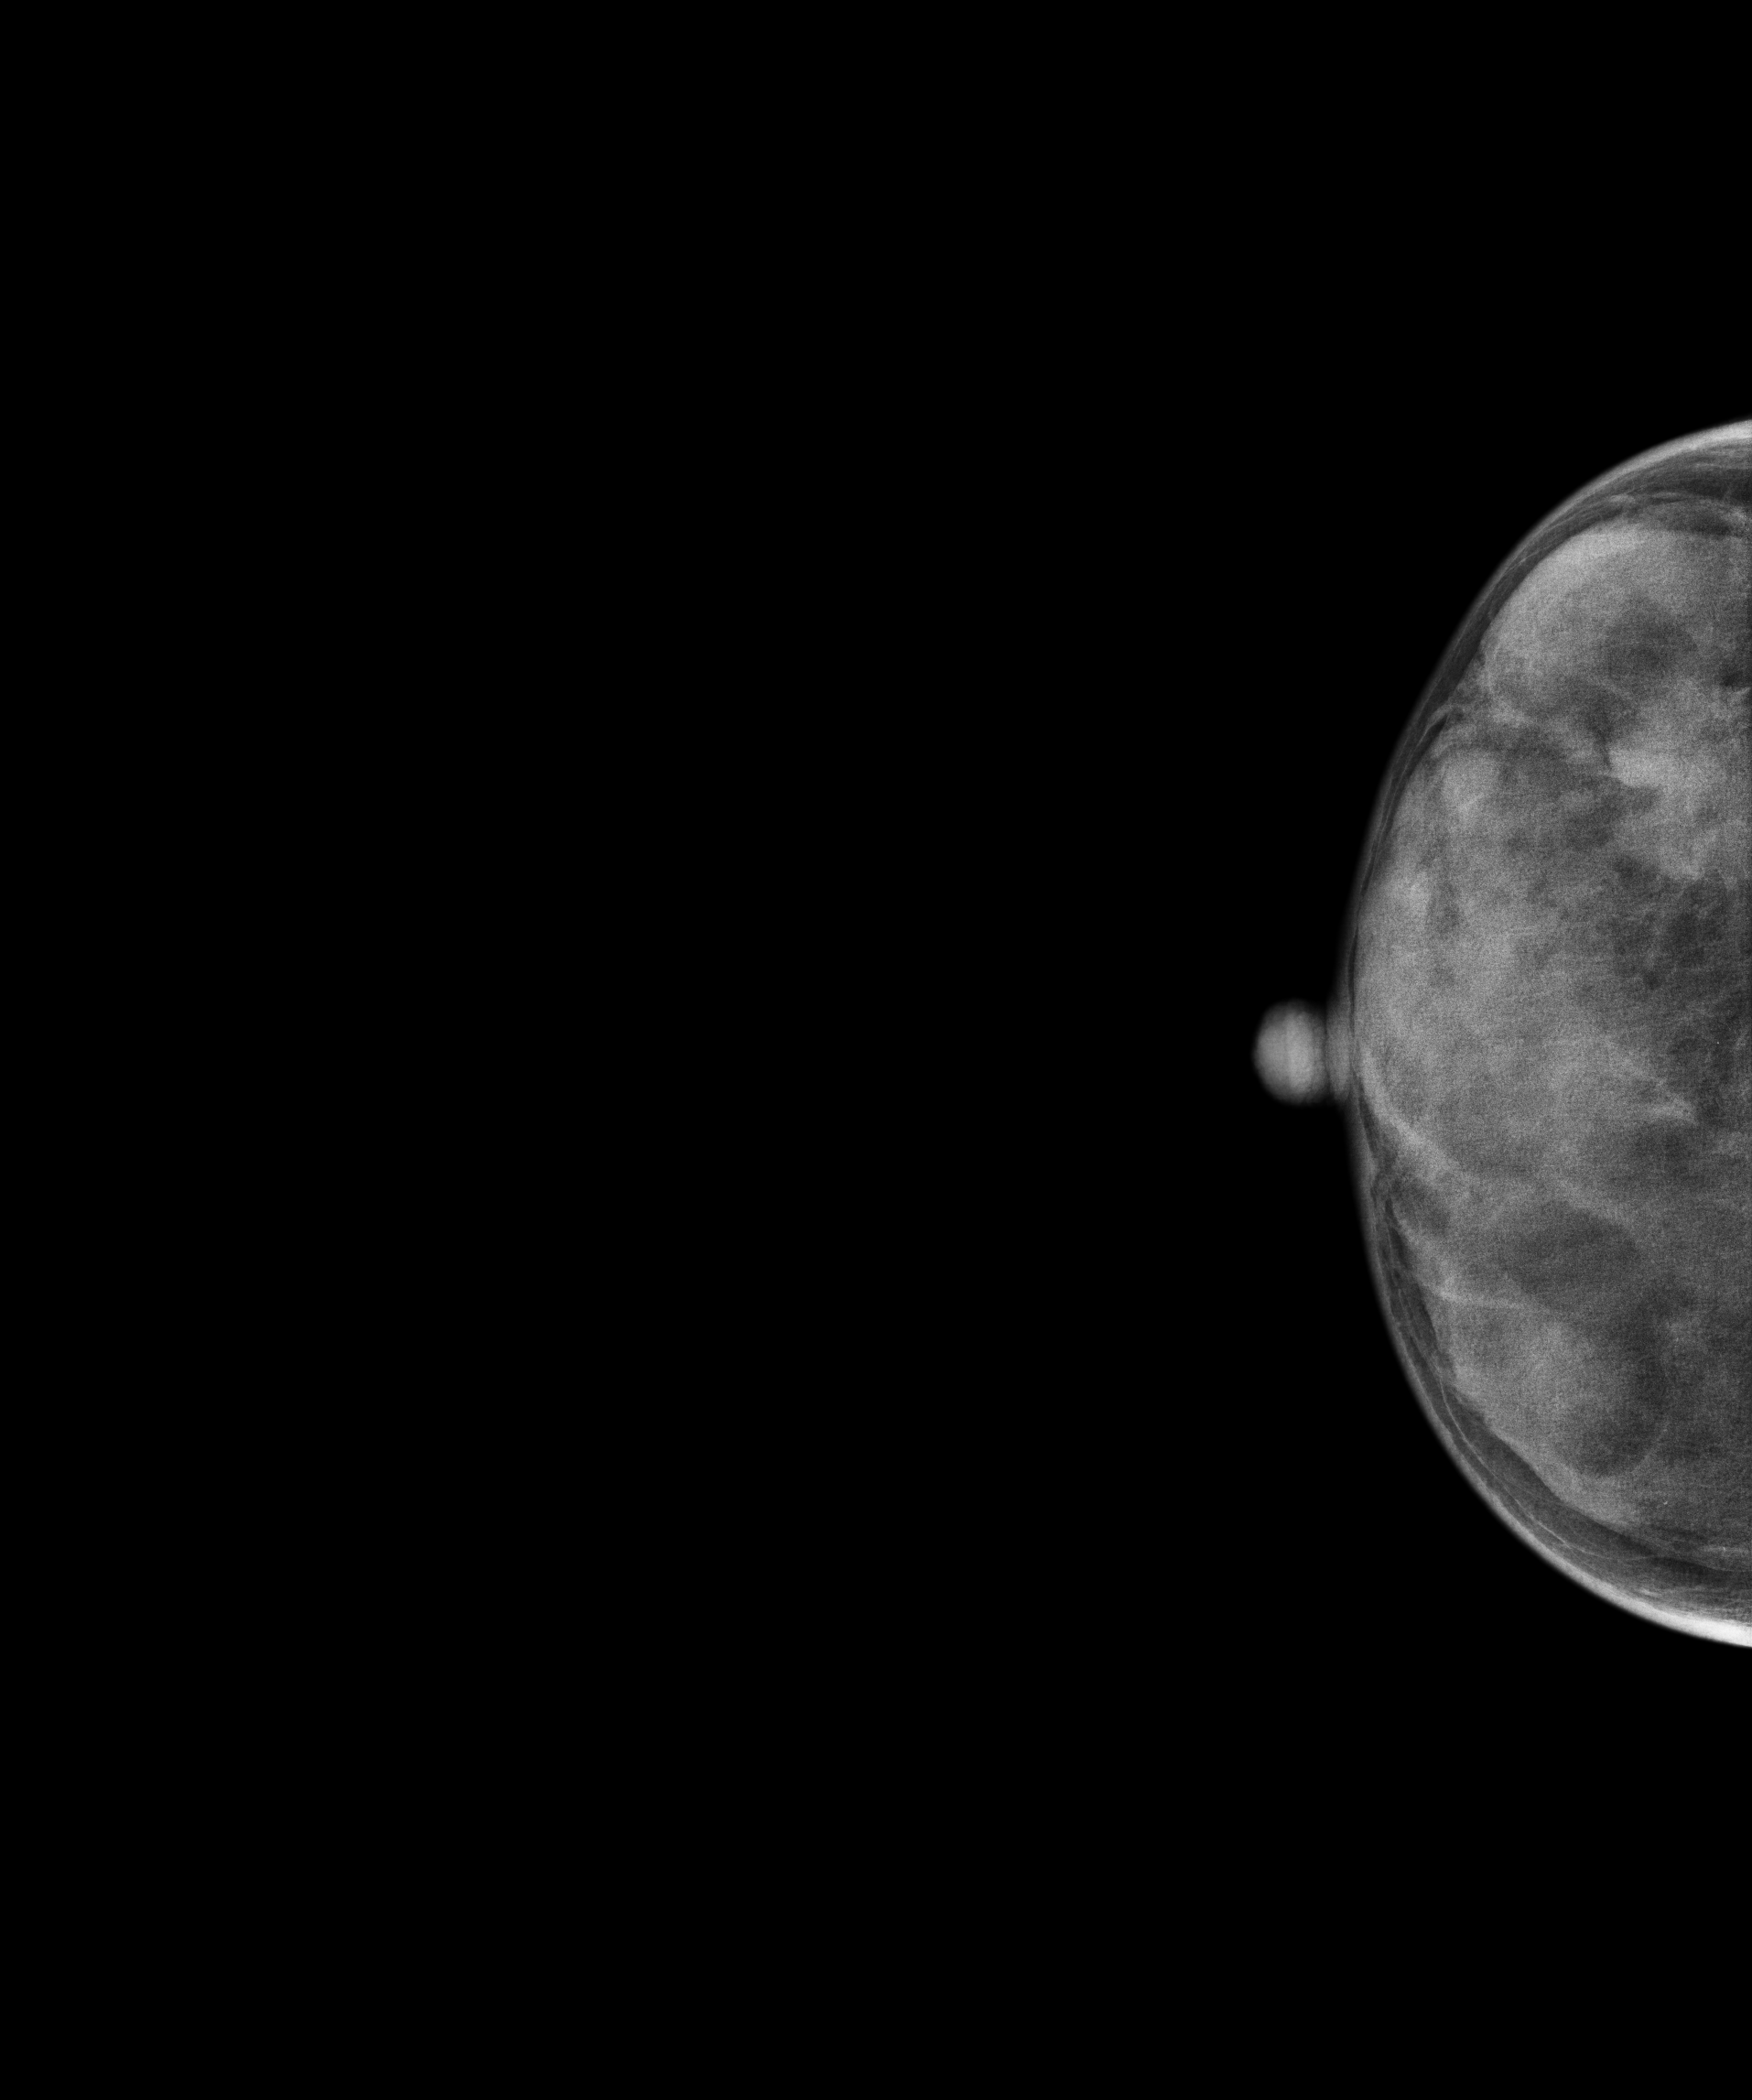
Cranio-caudal mammogram of the right breast. Patient age 31.
This breast has a mass, histologically confirmed malignant. Molecular subtype: luminal B.